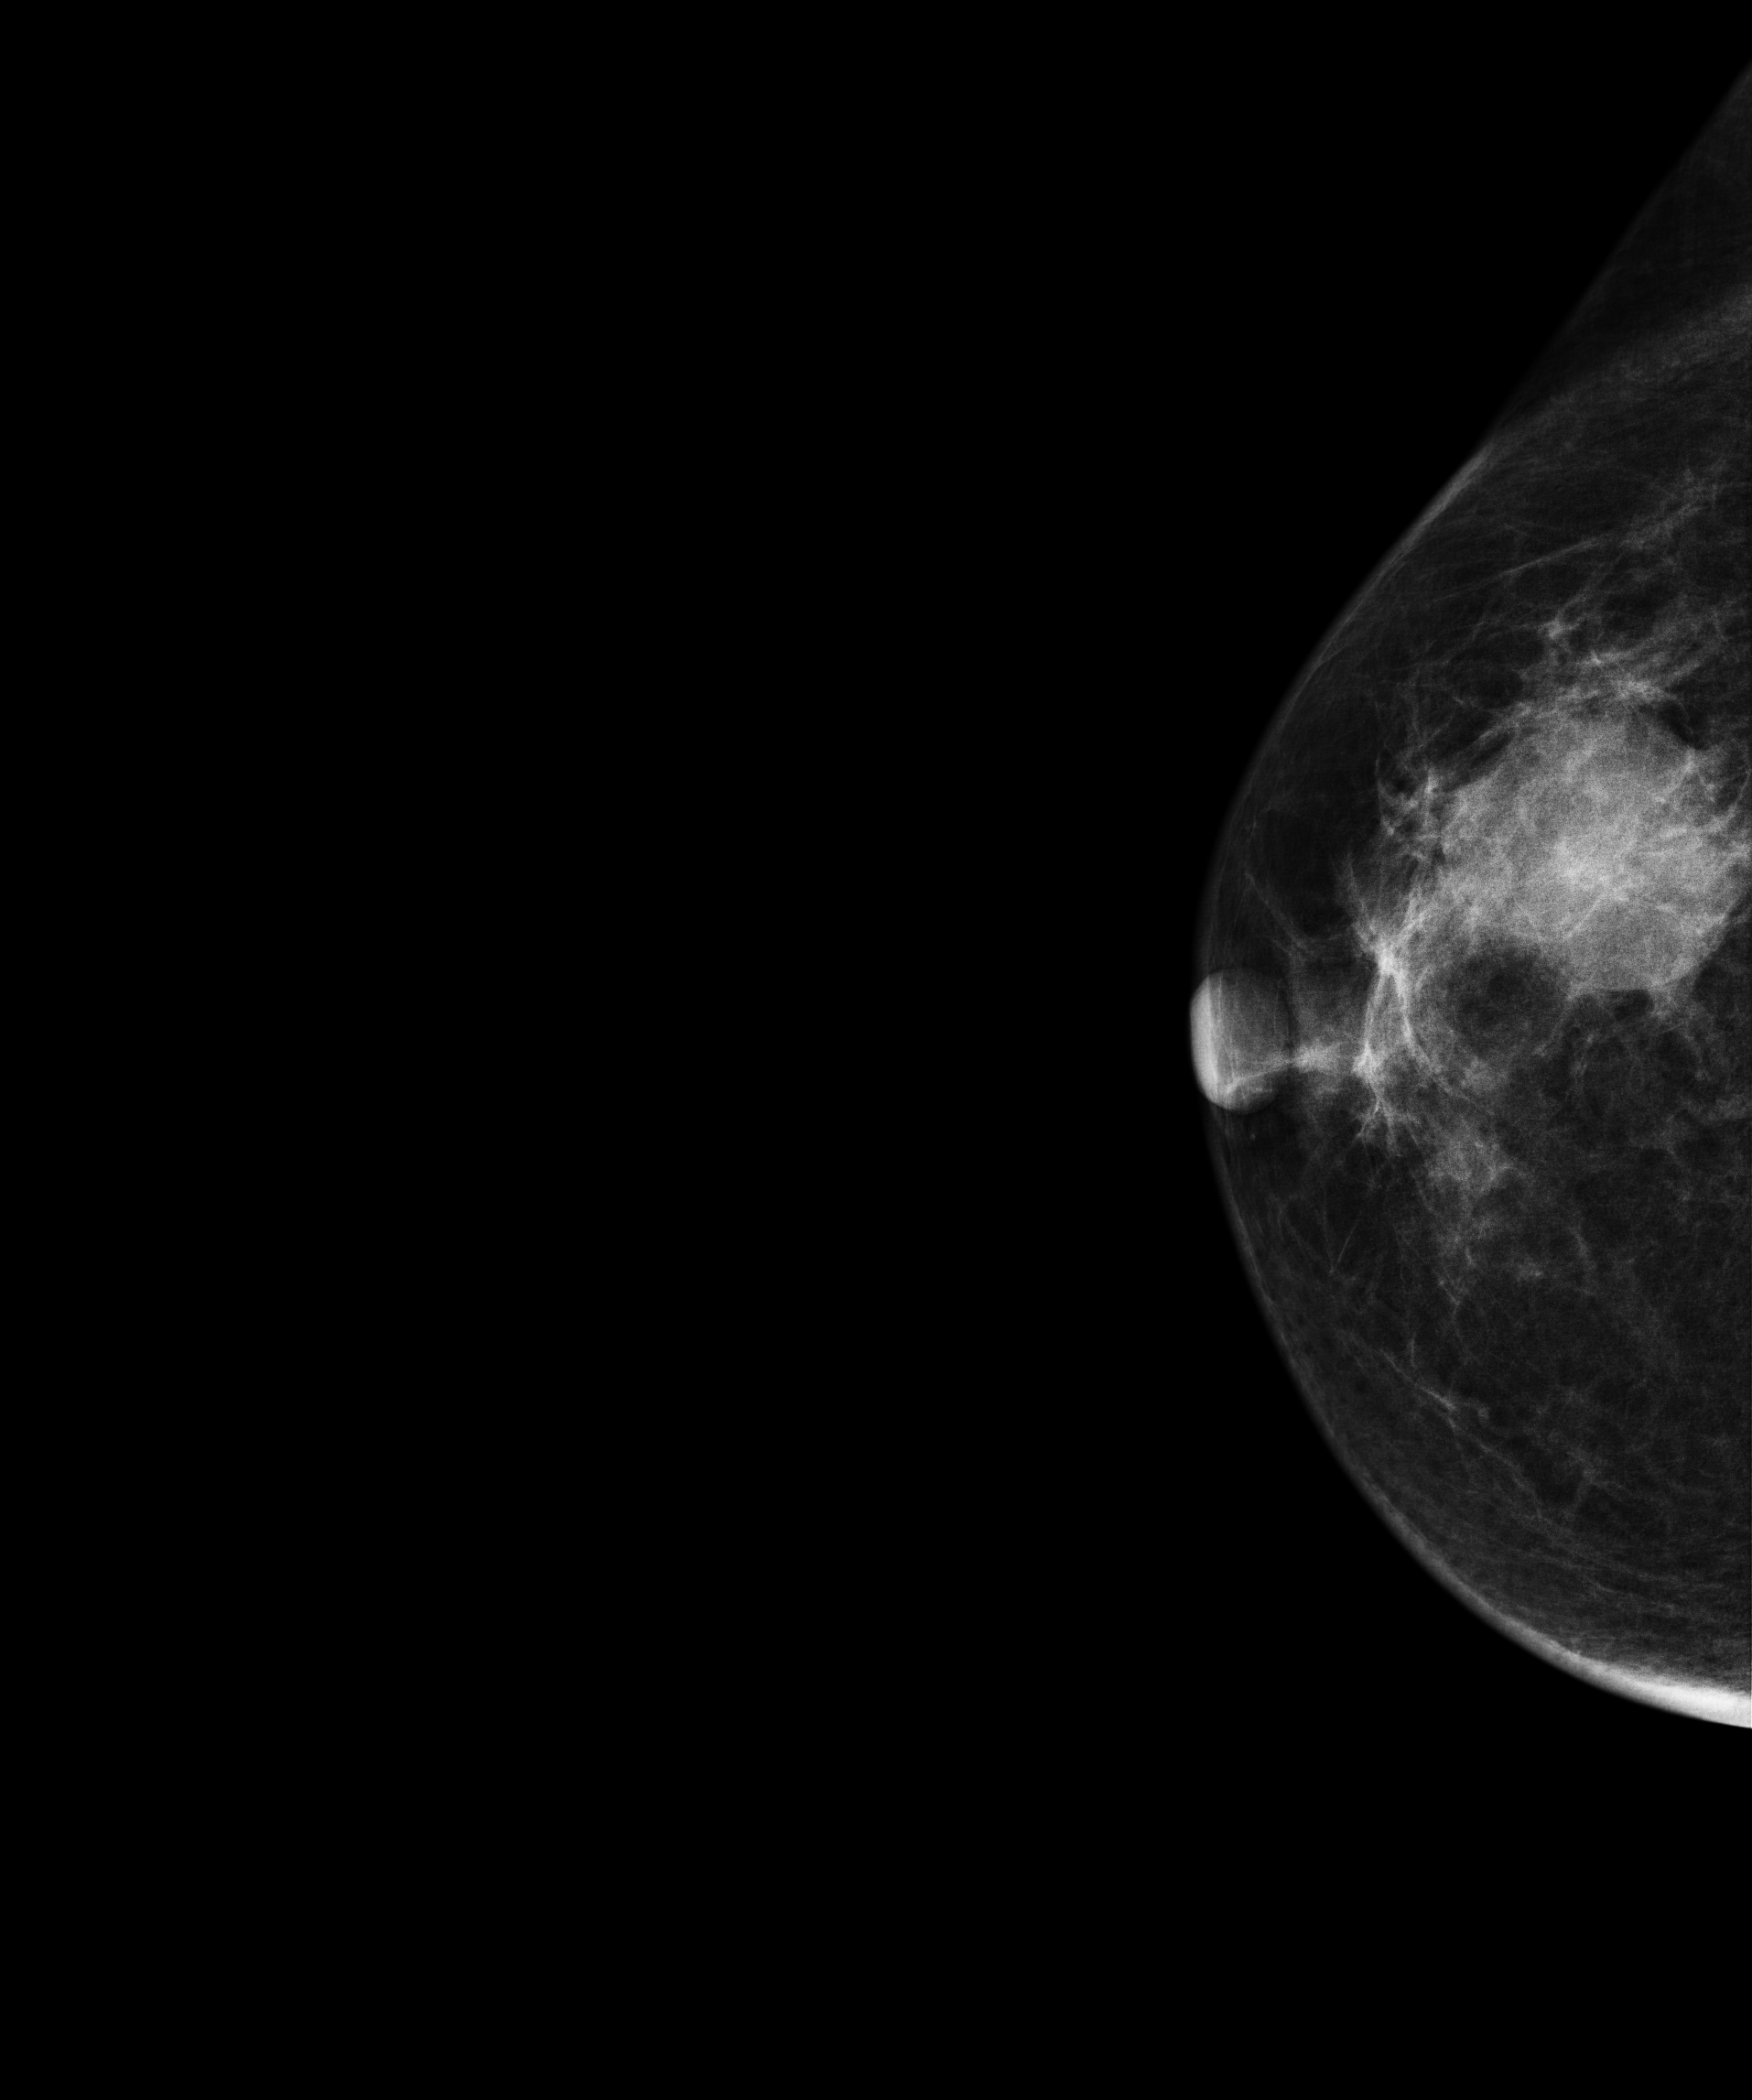
Right-breast mammogram, cranio-caudal. Patient age 64.
This breast has a mass, histologically confirmed malignant. Molecular subtype: triple-negative.